Mammogram, left breast, CC view. Patient age 38.
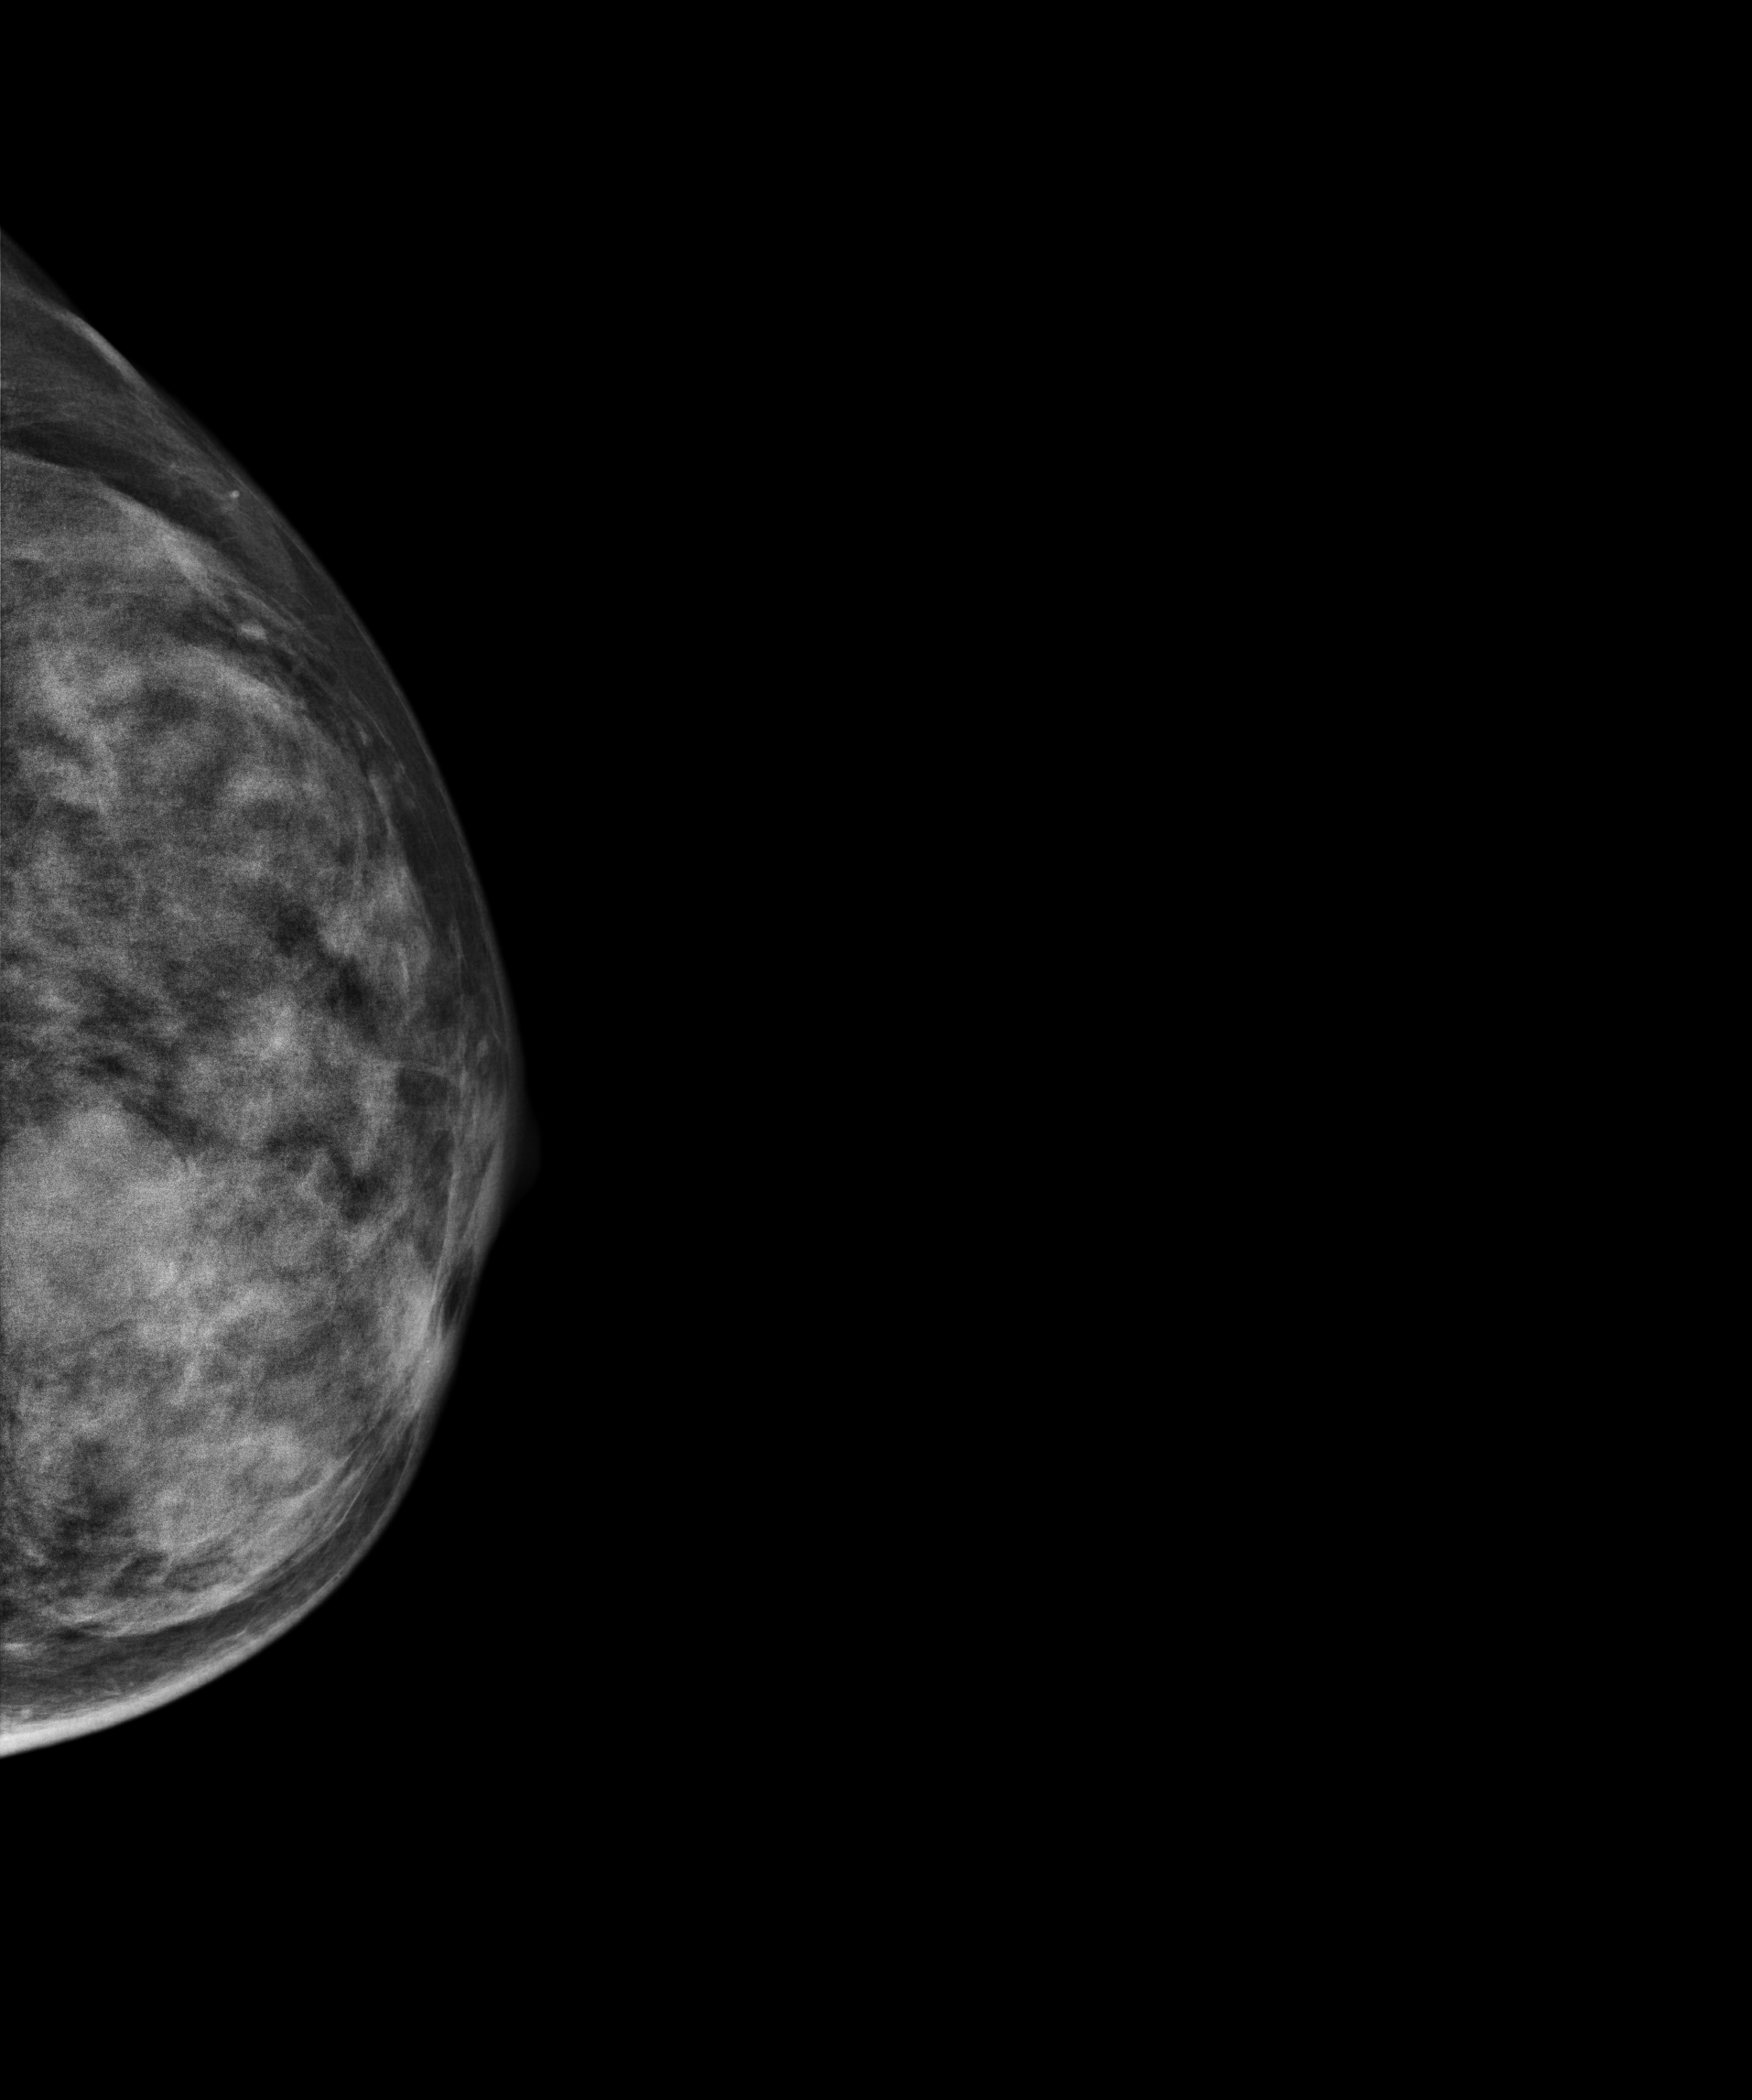
This breast has a mass, biopsy-proven benign.